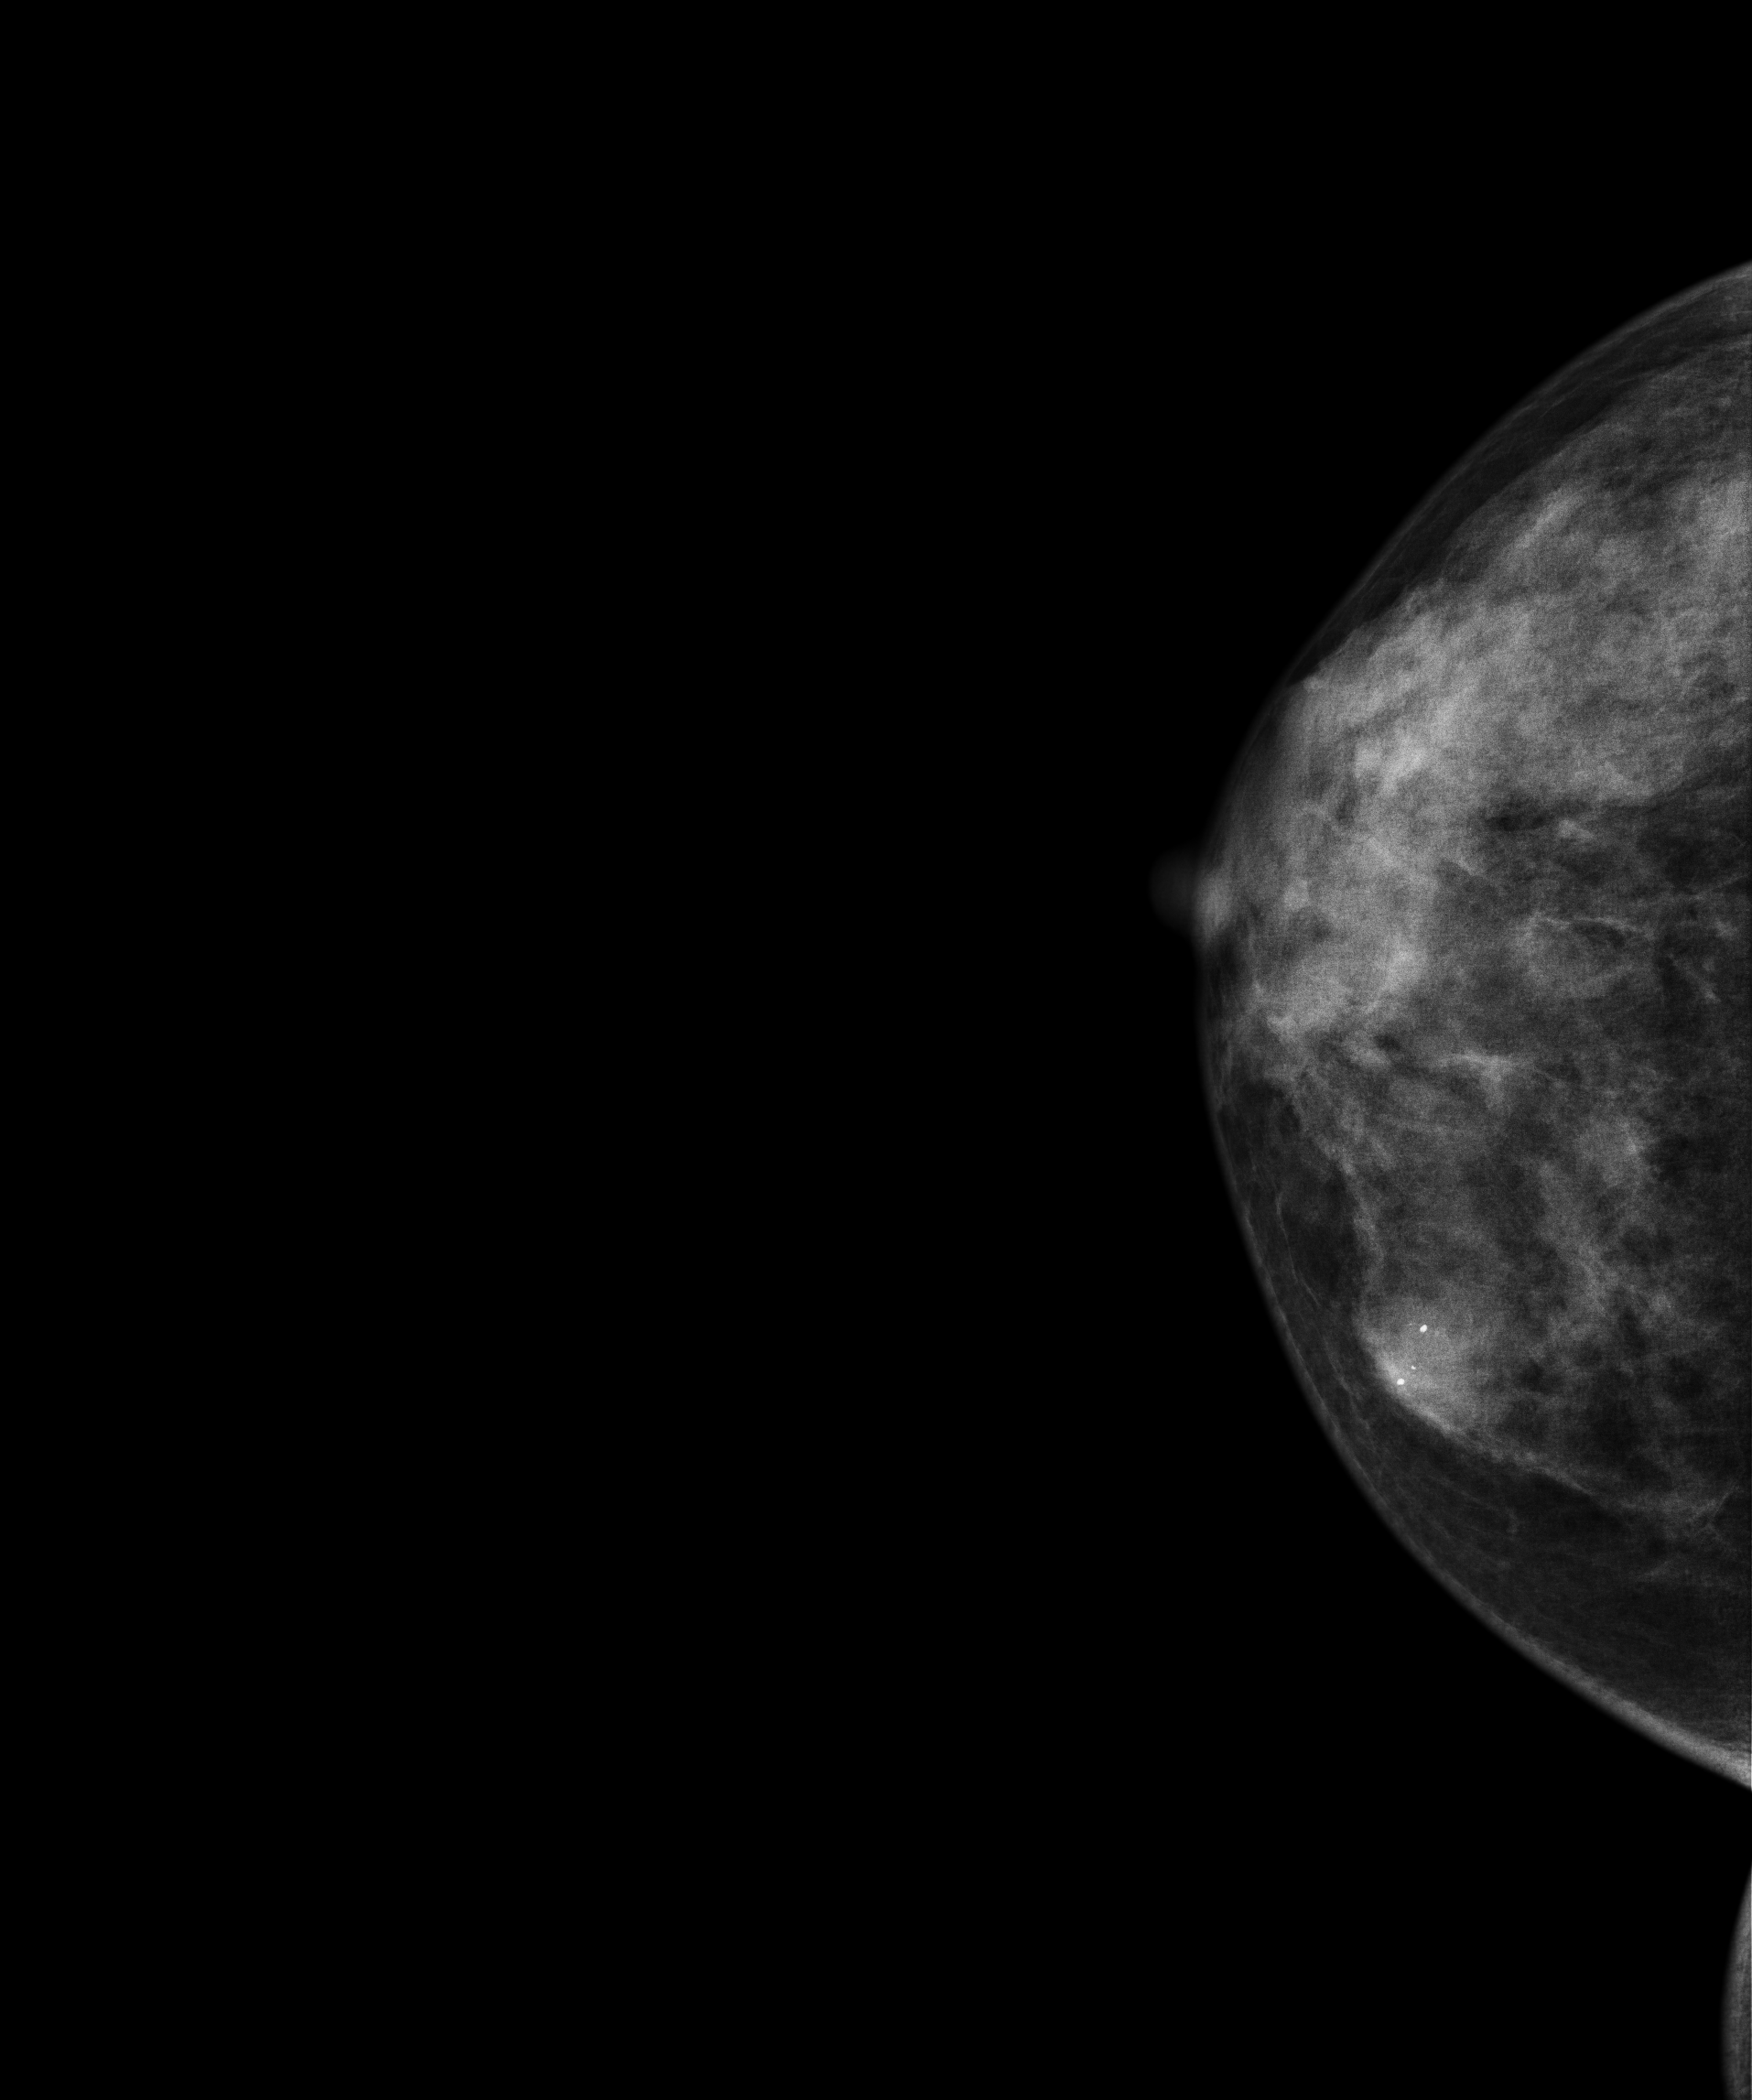
Mammogram — right CC. 43 y/o patient.
This breast has a mass and calcifications, pathology-confirmed benign.